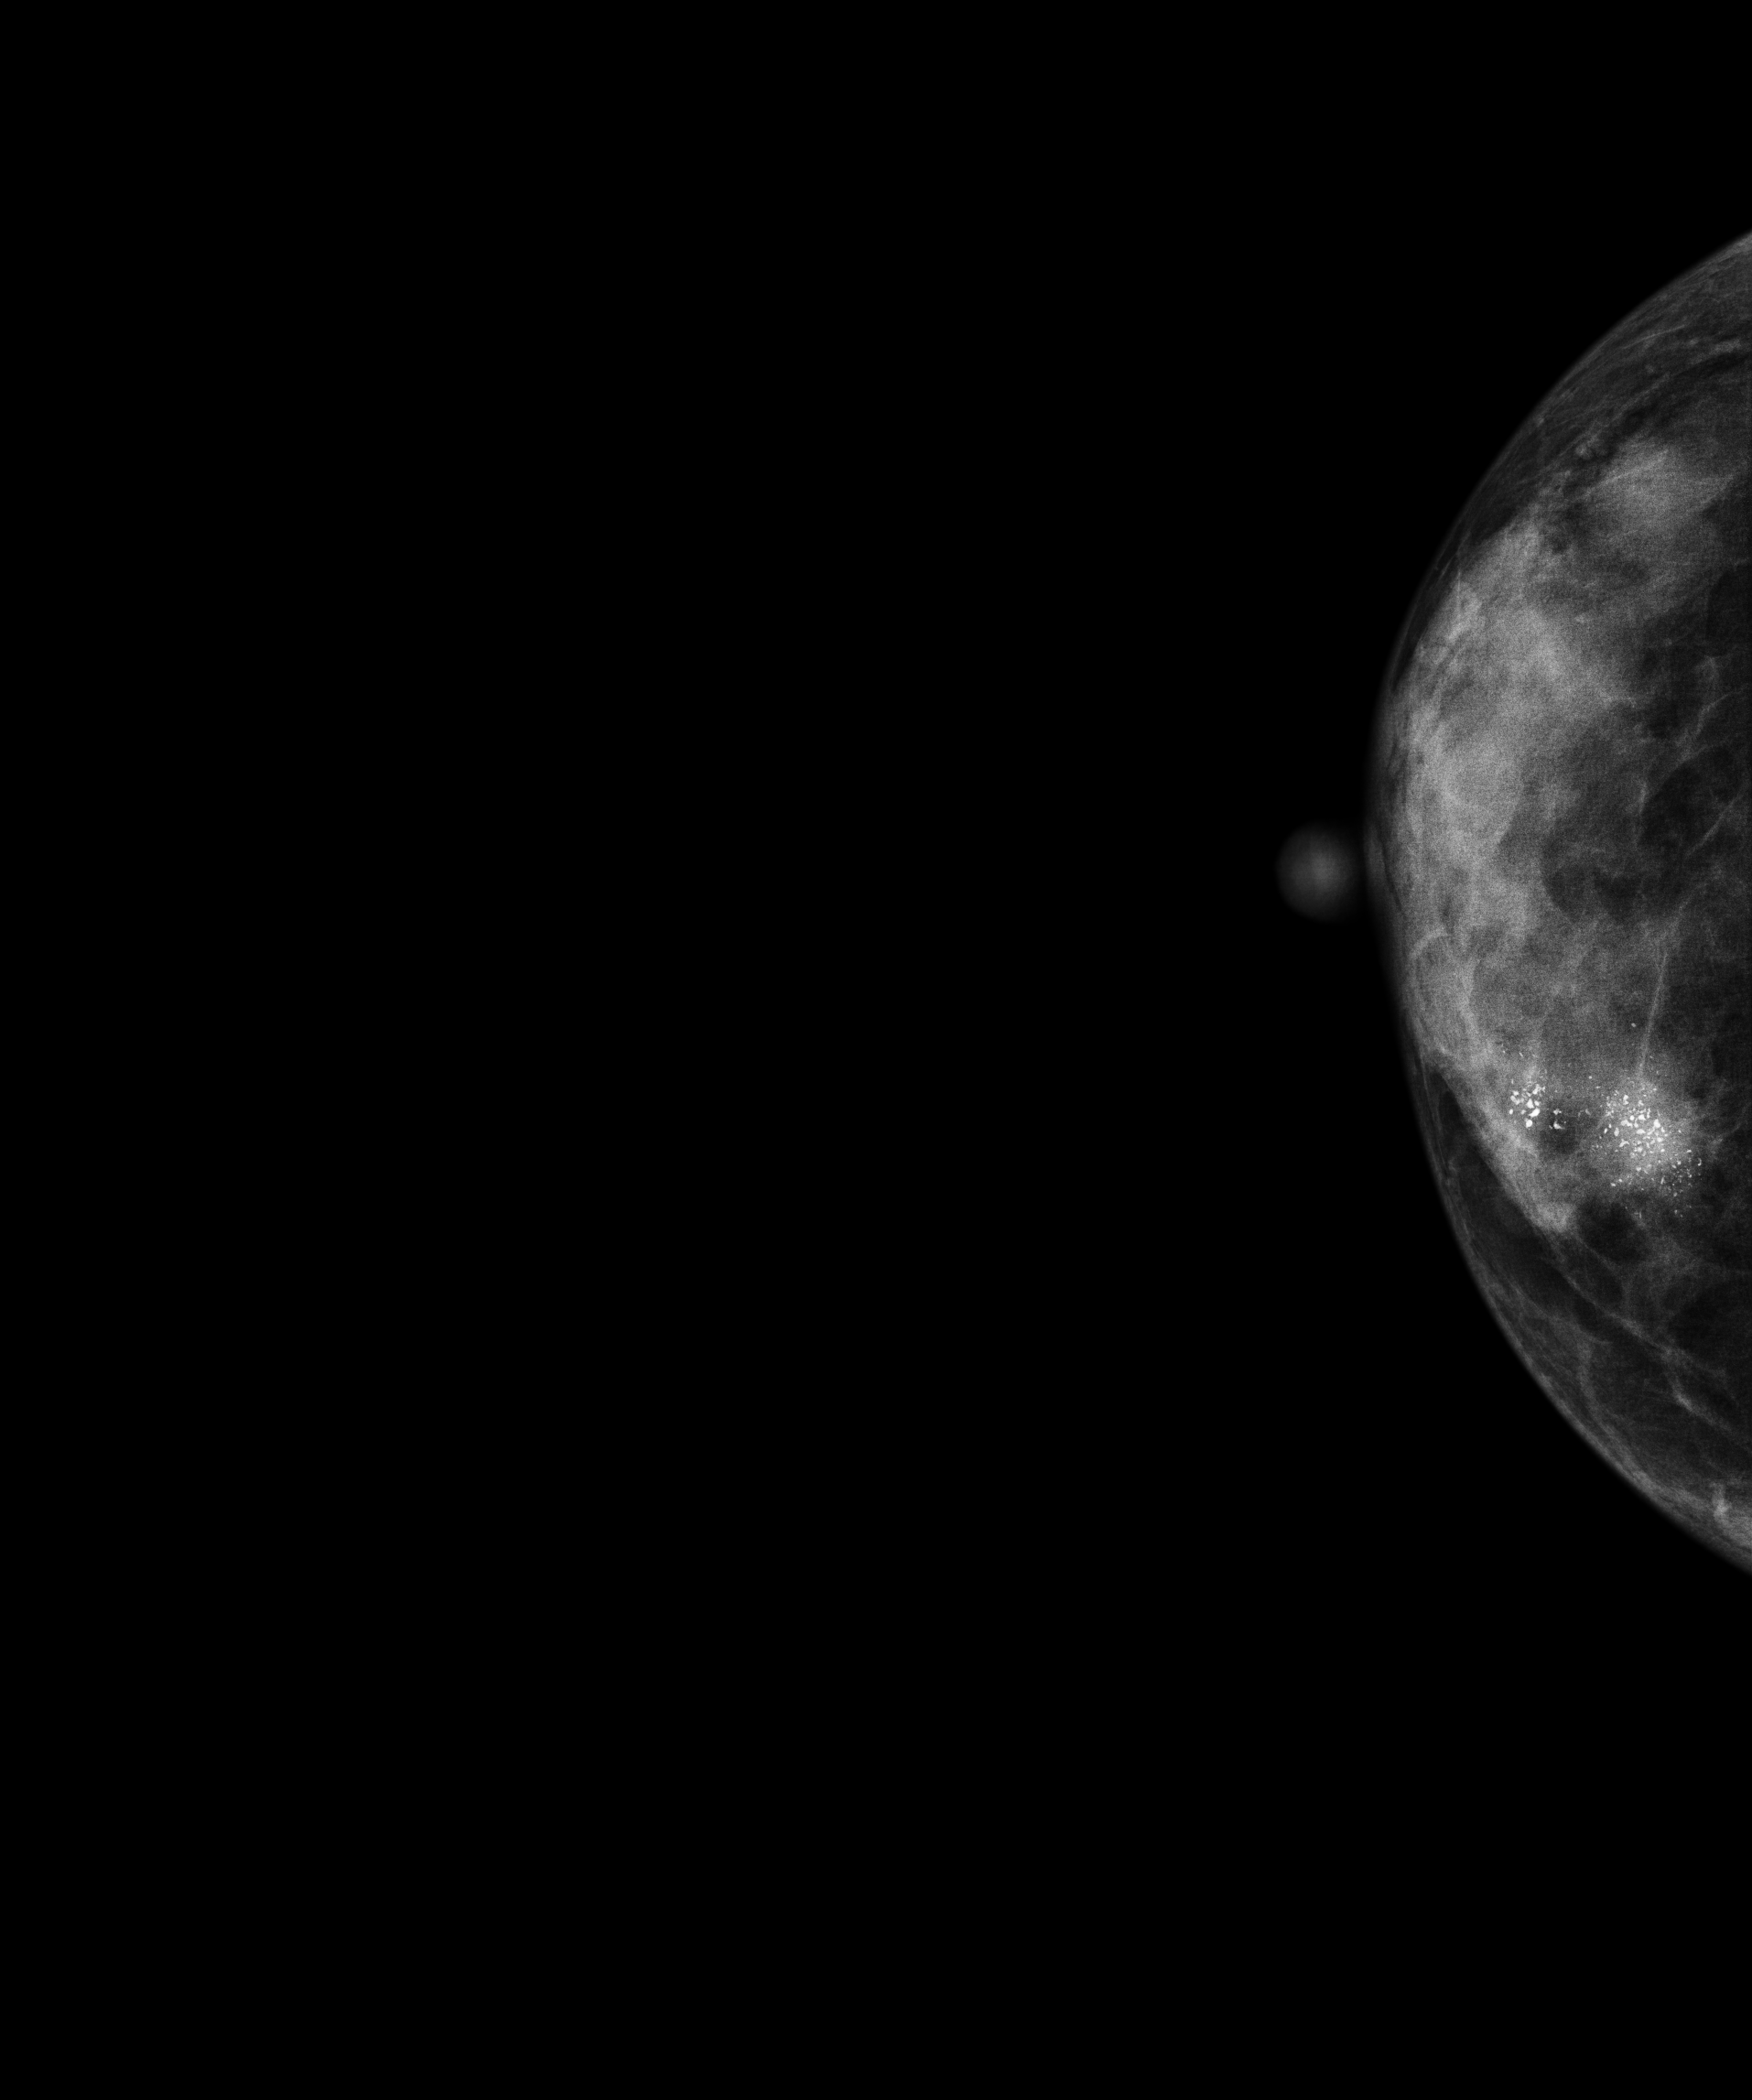
Mammogram — right CC. 40 y/o patient.
This breast has a mass and calcifications, biopsy-confirmed malignant. Molecular subtype: luminal A.